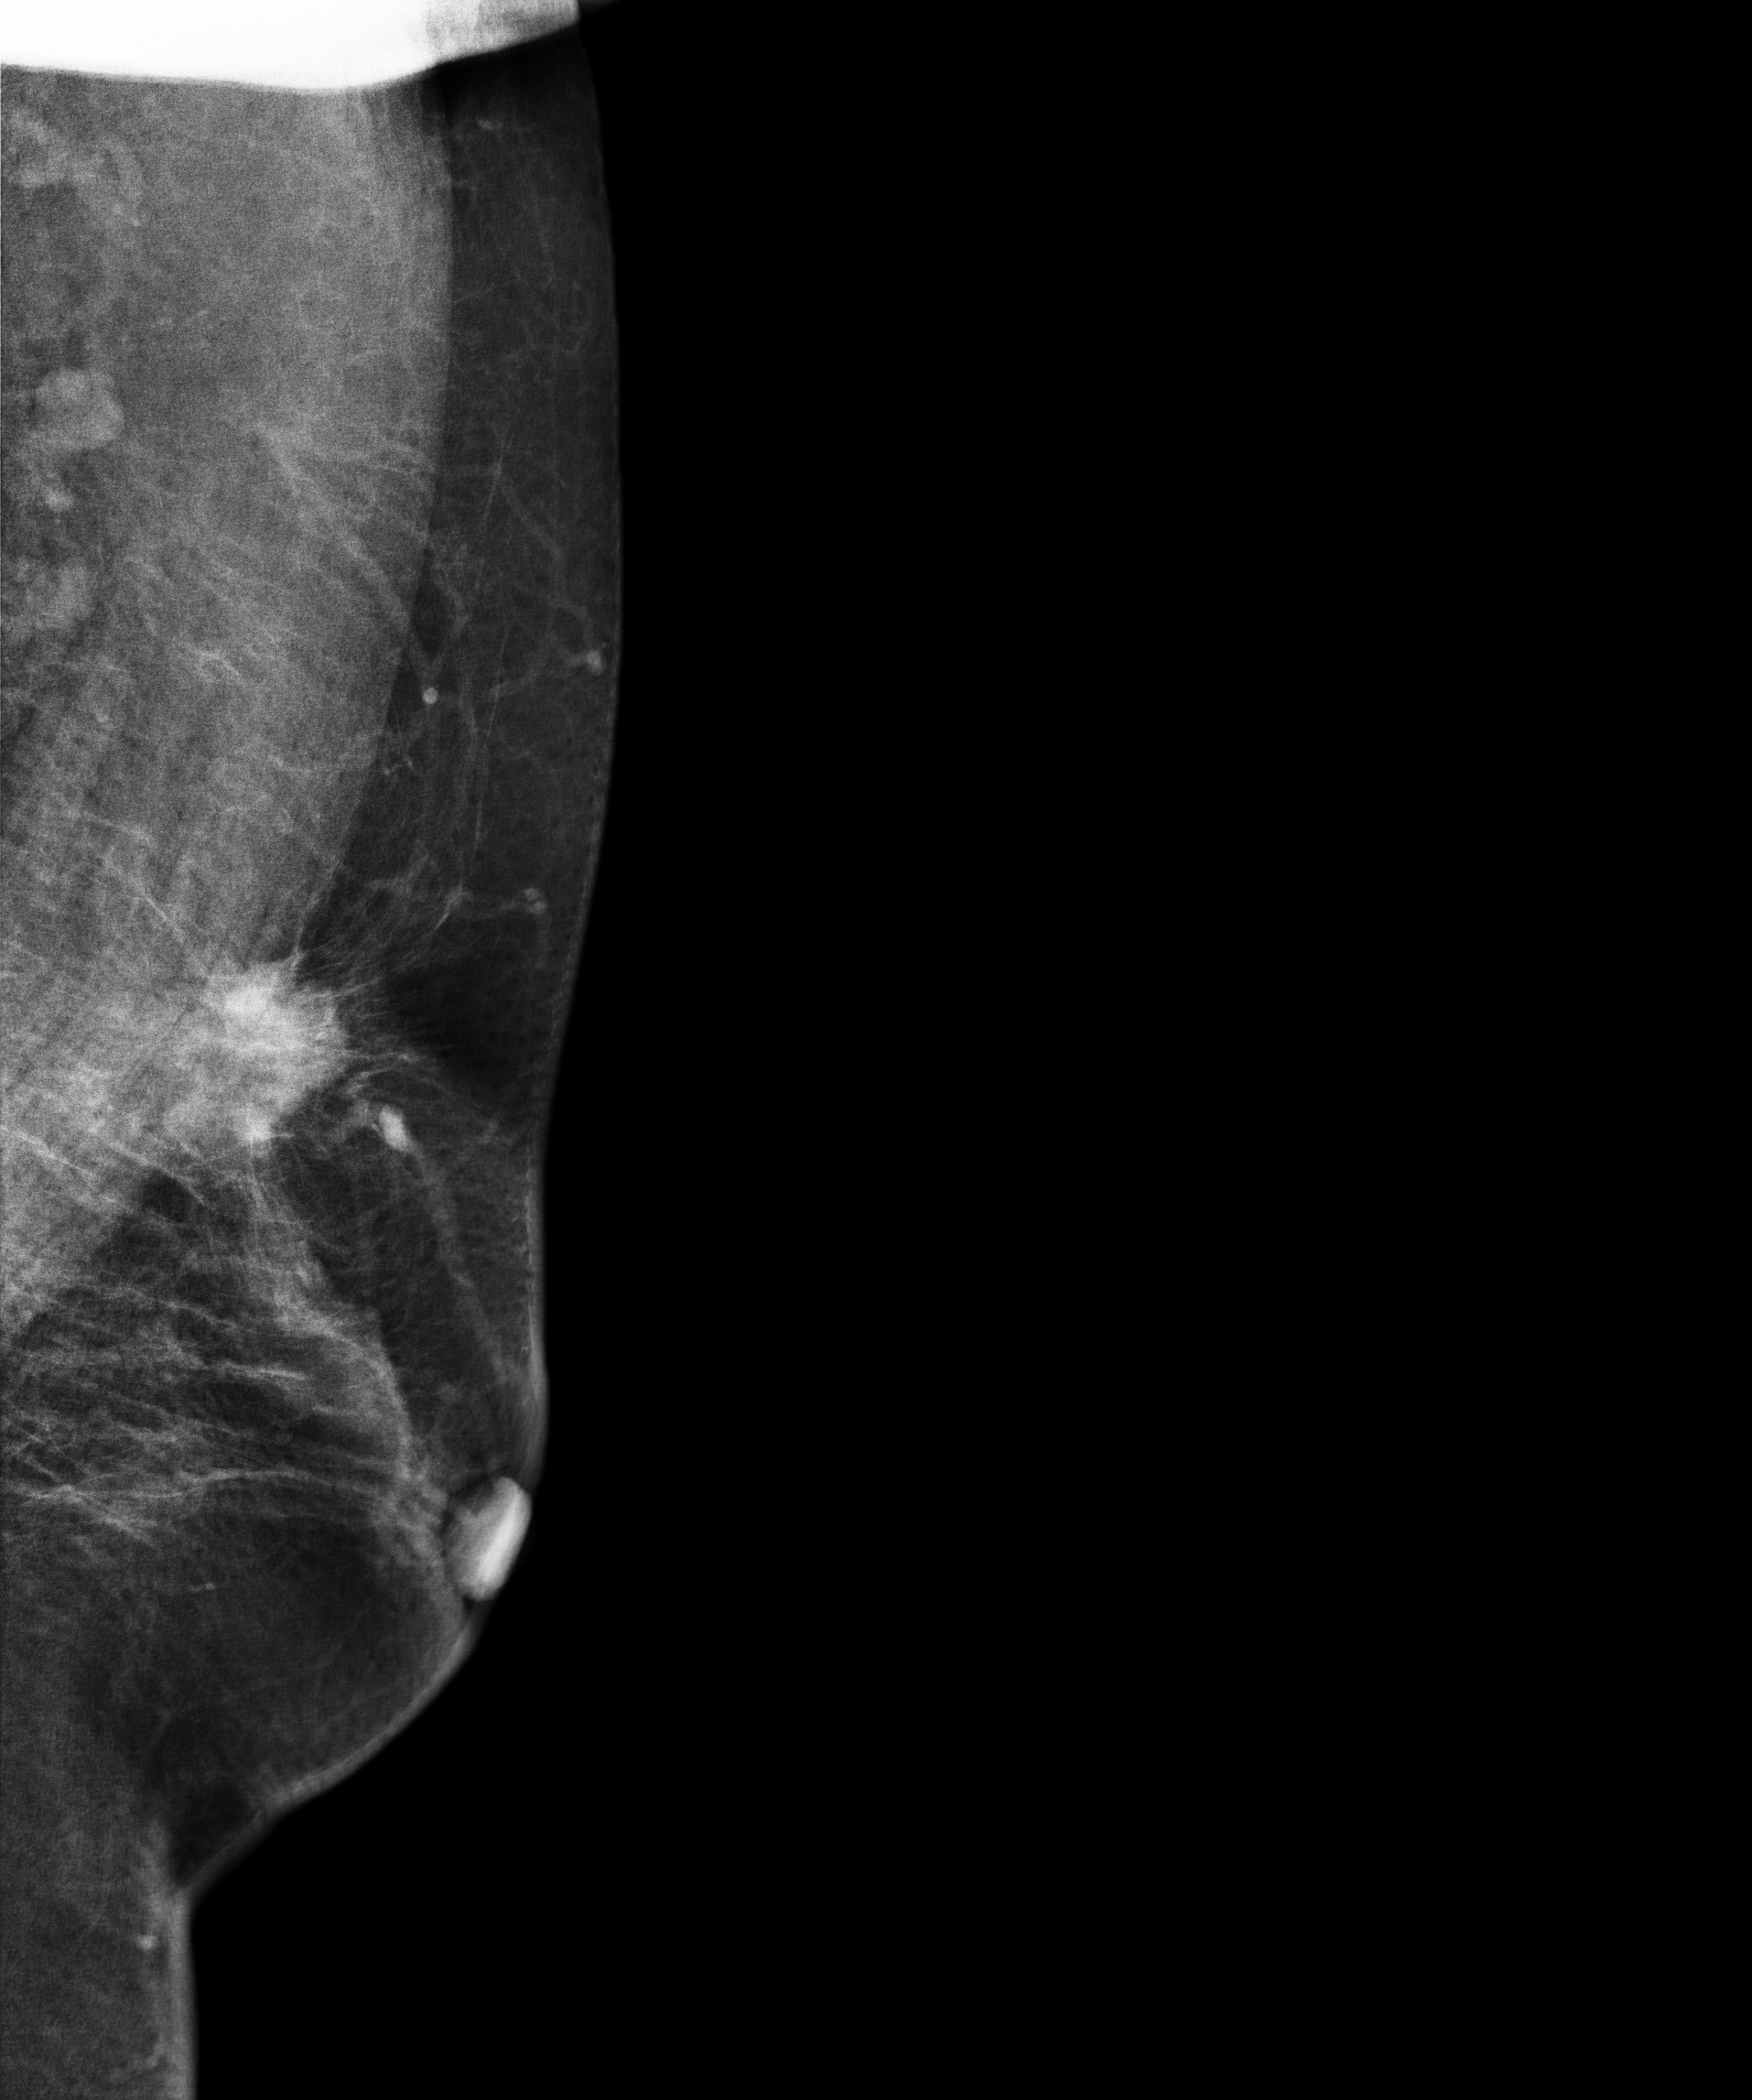
MLO mammogram of the left breast. Patient age 64.
This breast has a mass, pathology-confirmed malignant.